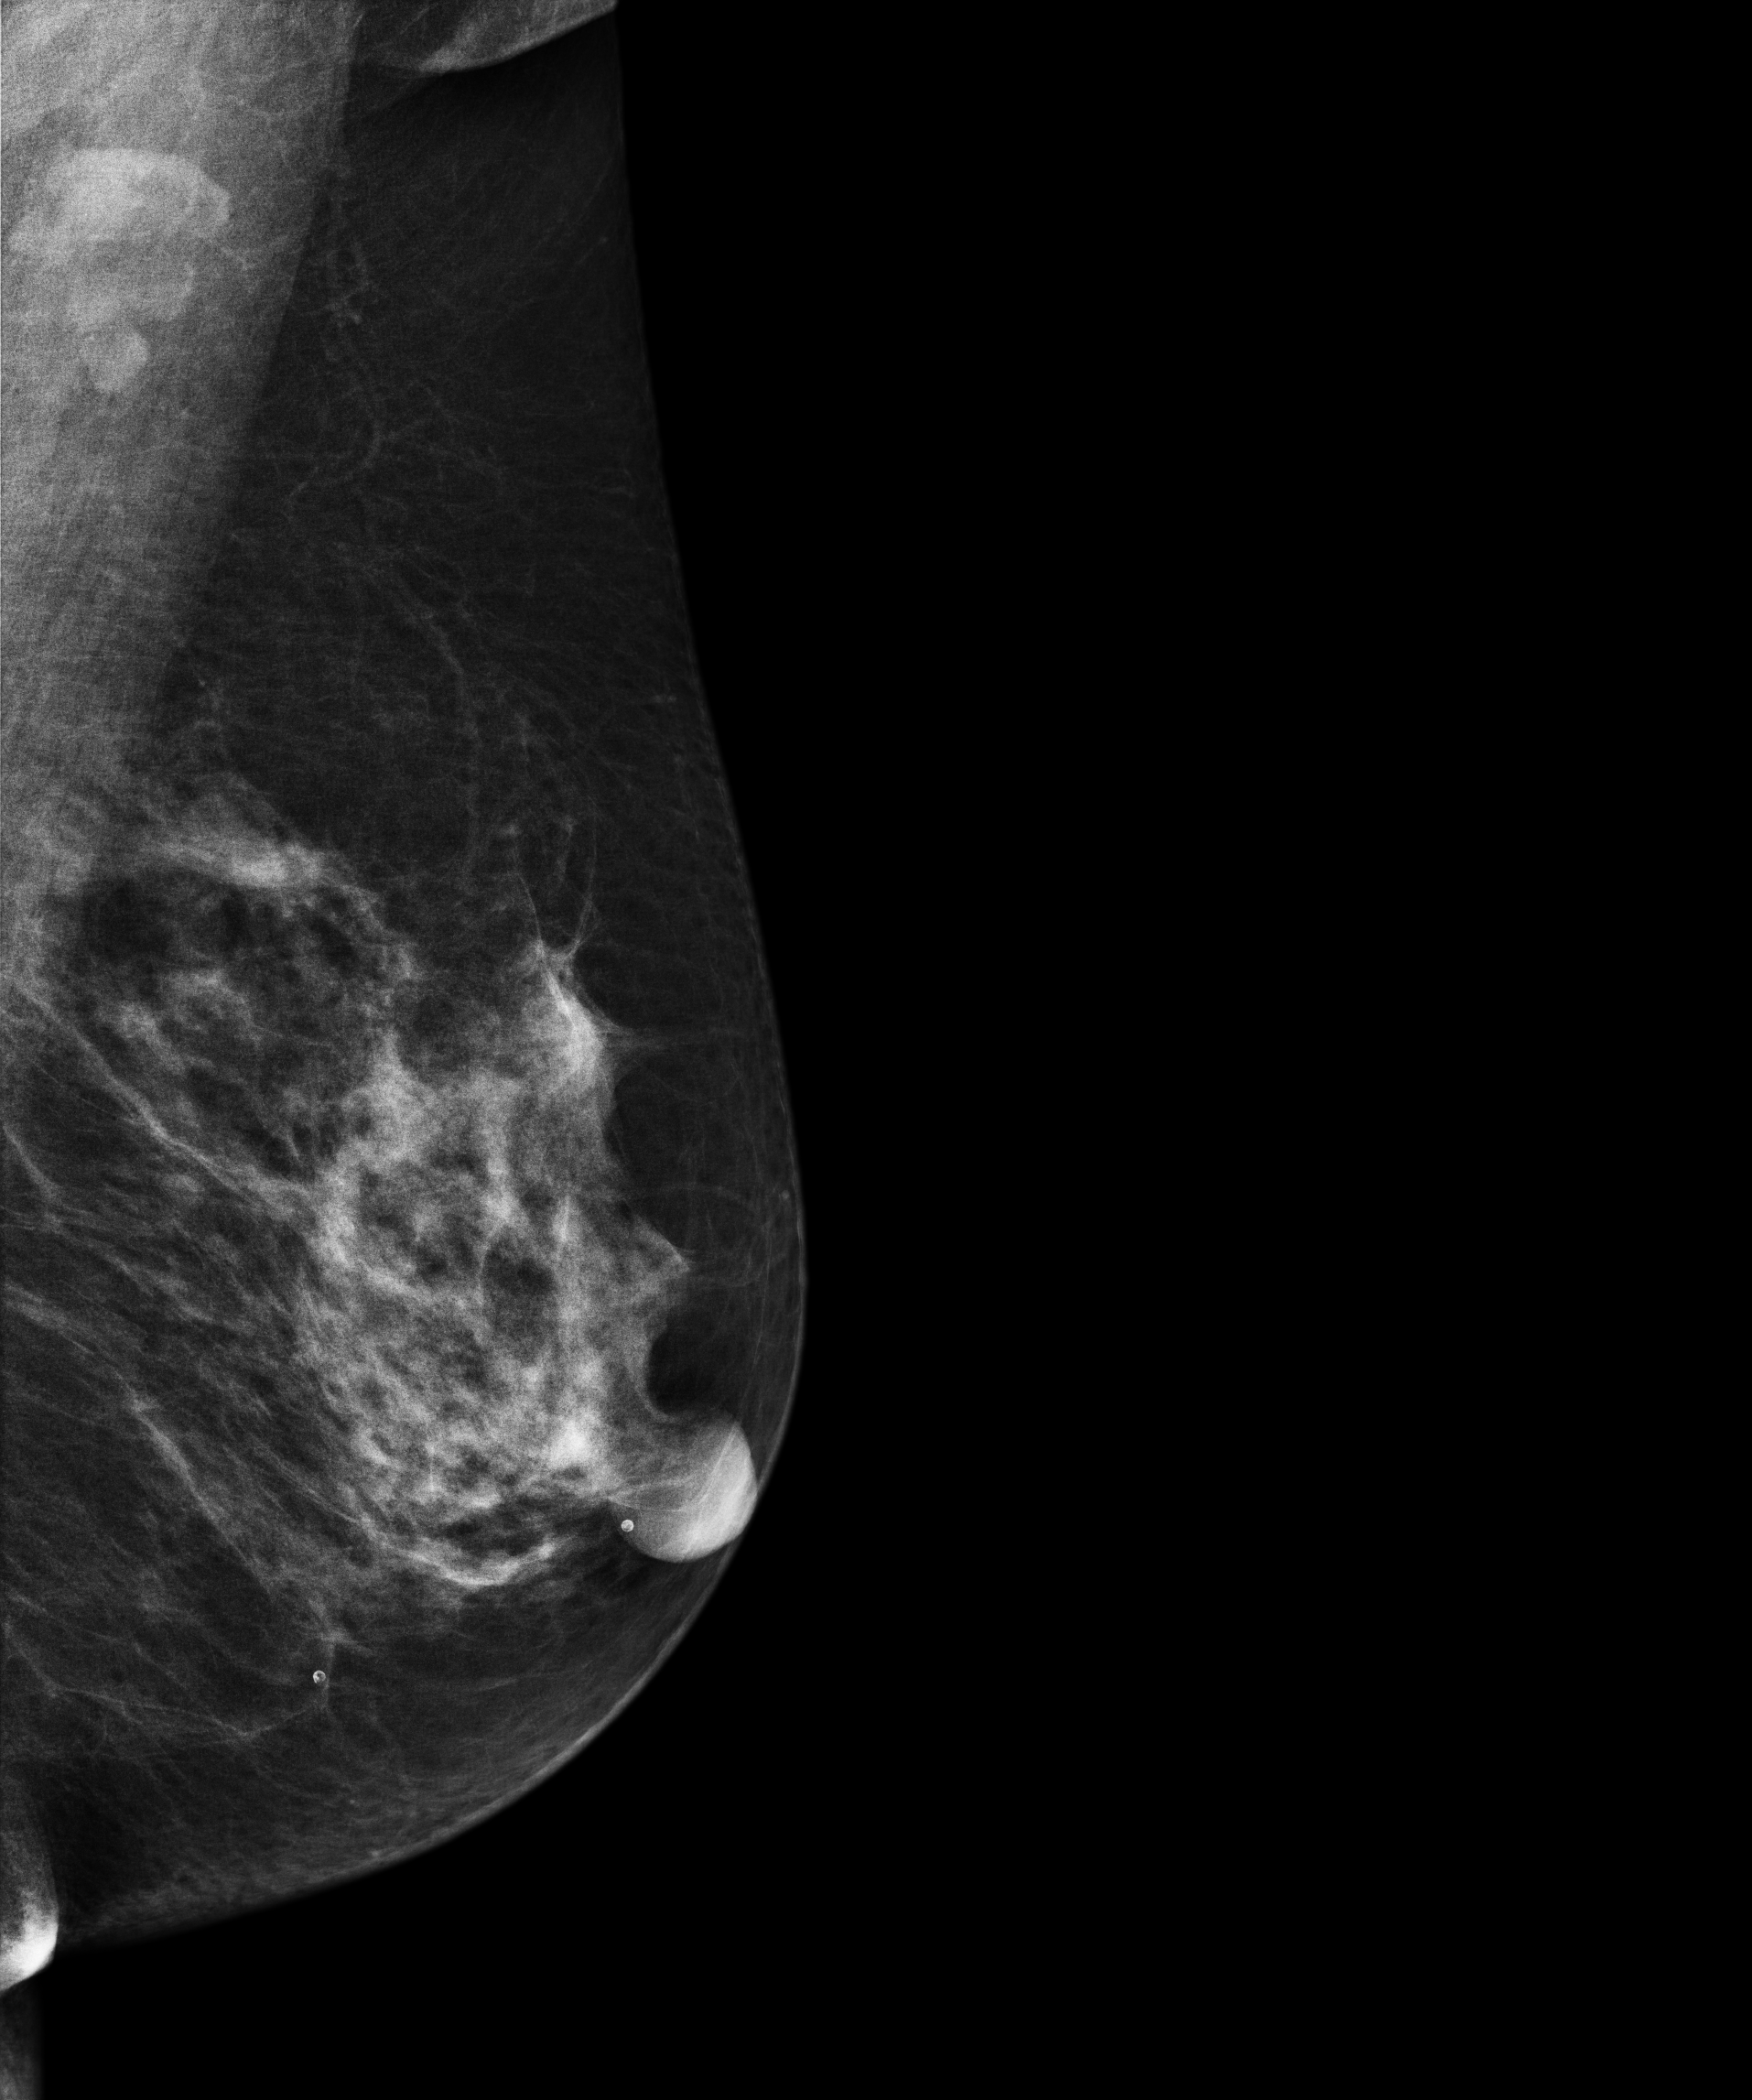
Medio-lateral oblique mammogram of the left breast. Patient age 60.
Contralateral breast — no documented abnormality on this side.